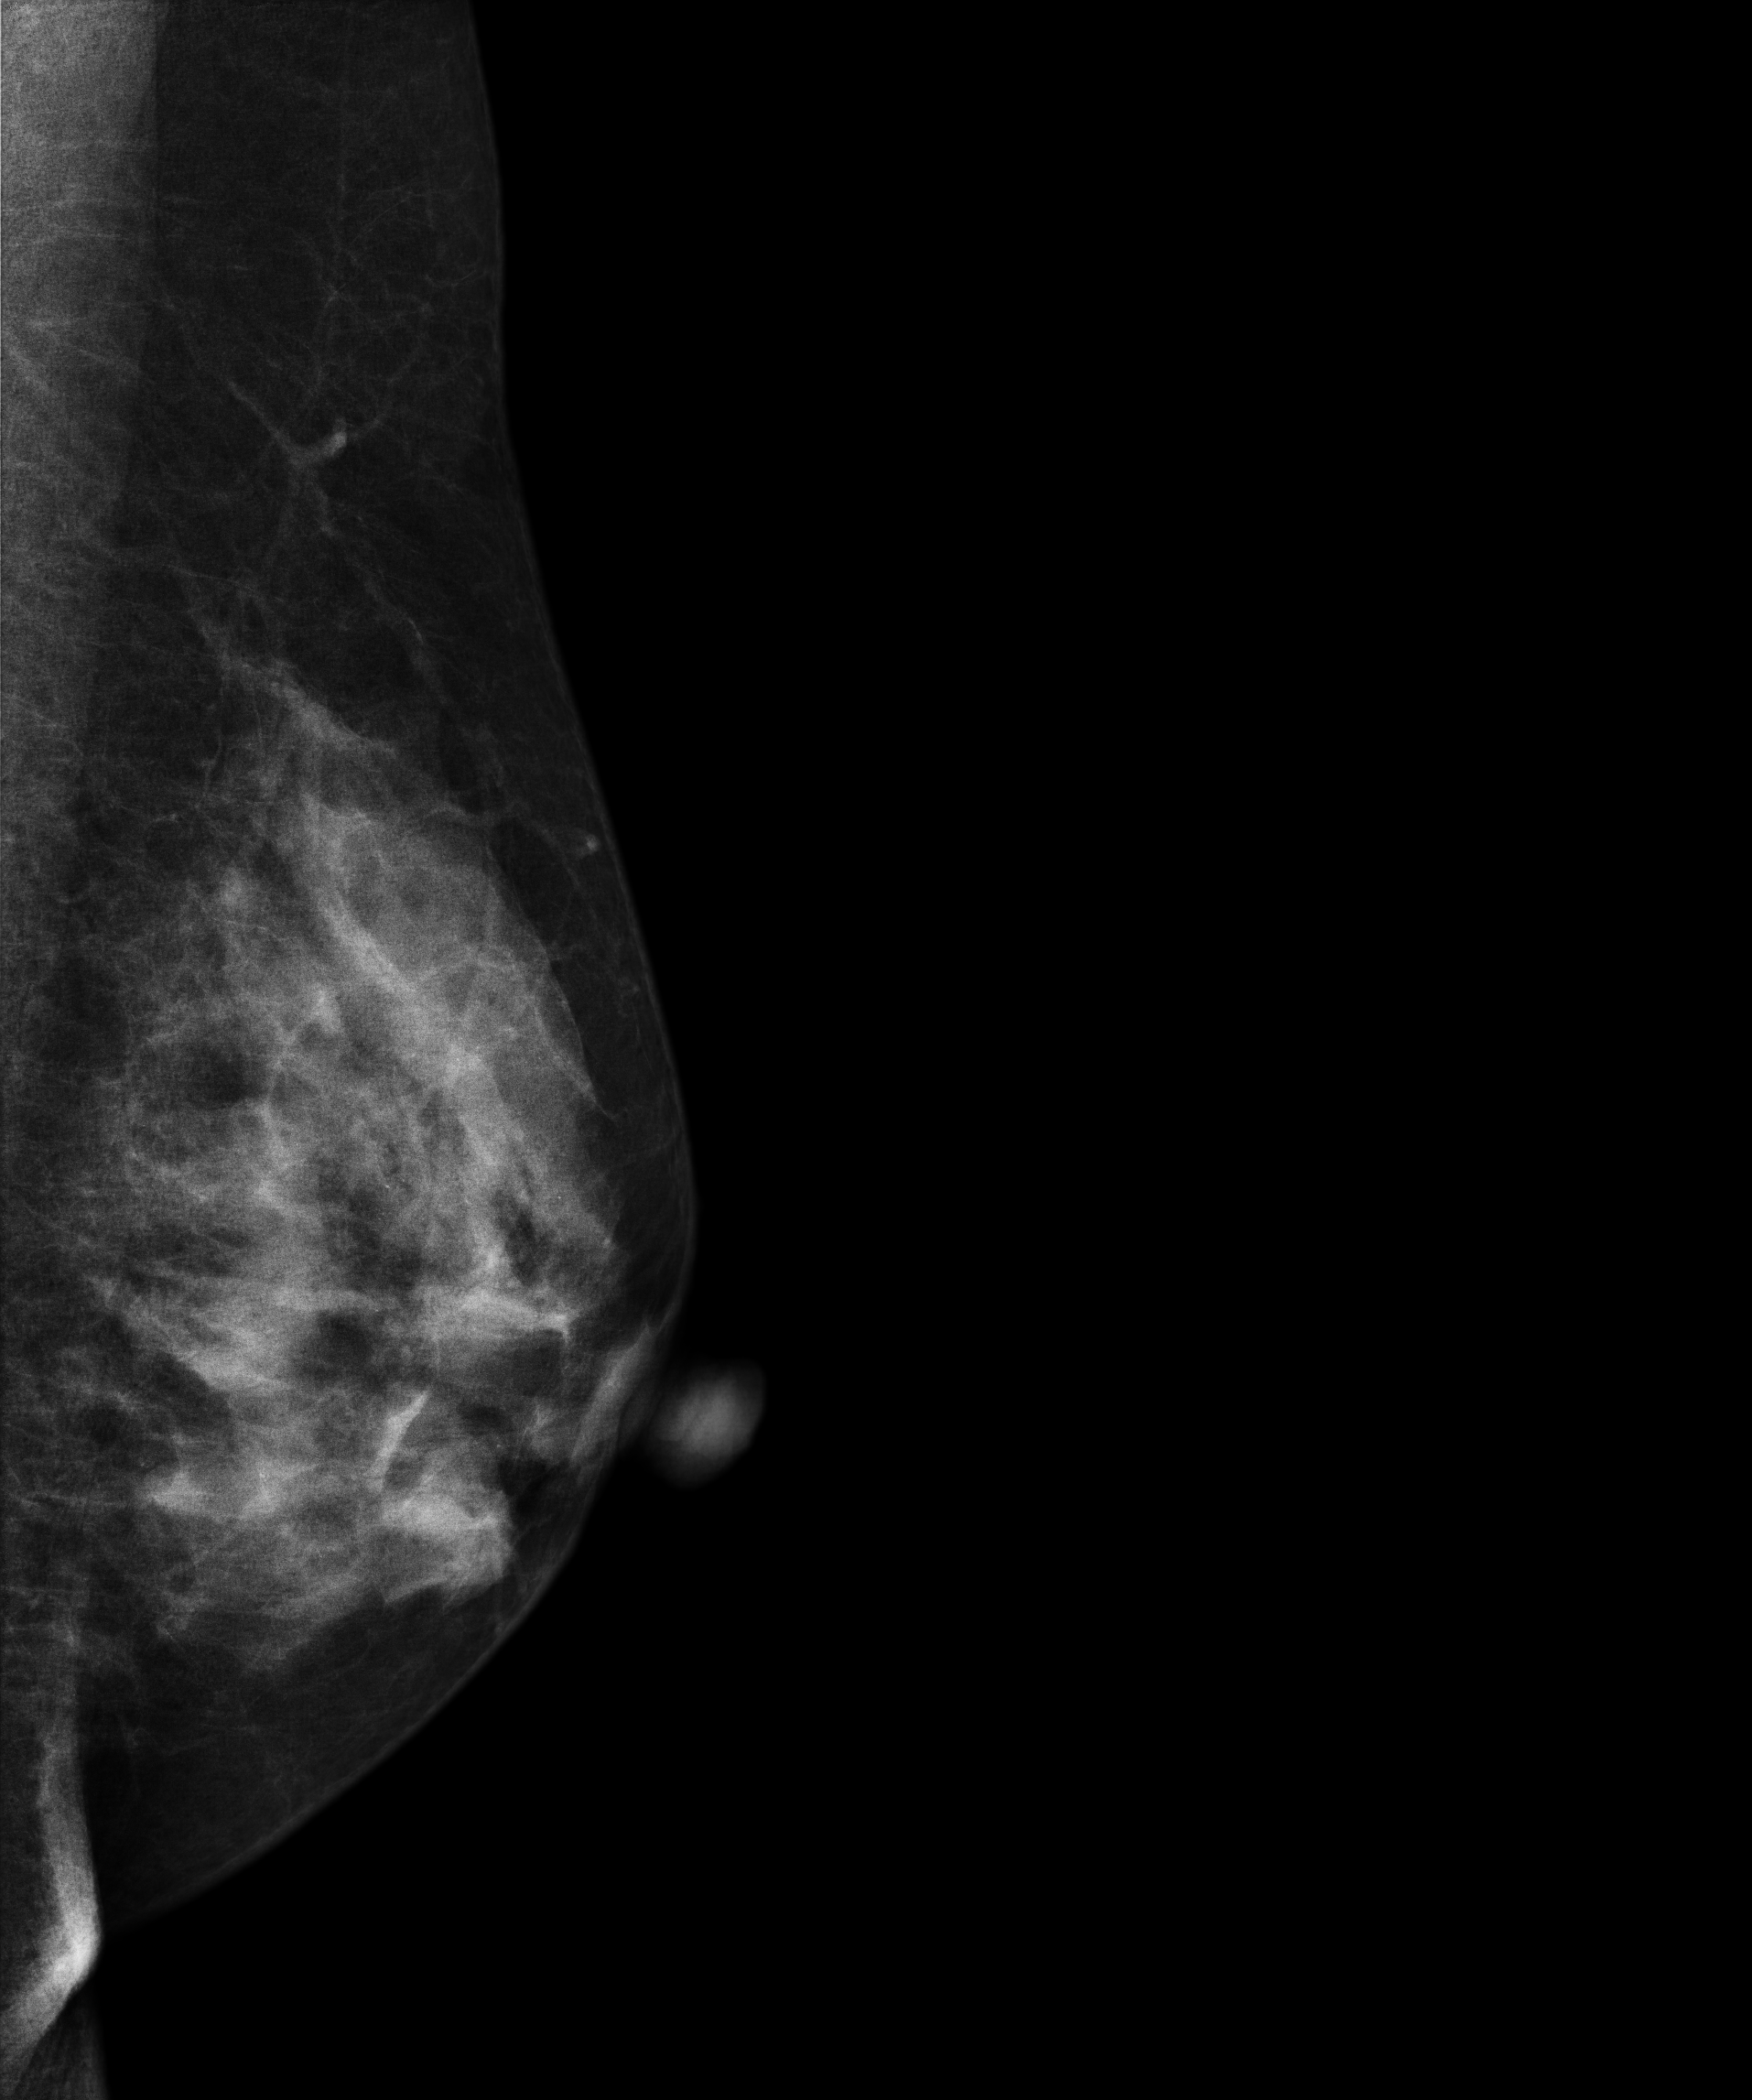
Mammogram, left breast, medio-lateral oblique view. Patient age 46.
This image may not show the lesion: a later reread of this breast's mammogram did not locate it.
This breast has a mass, pathology-confirmed benign.